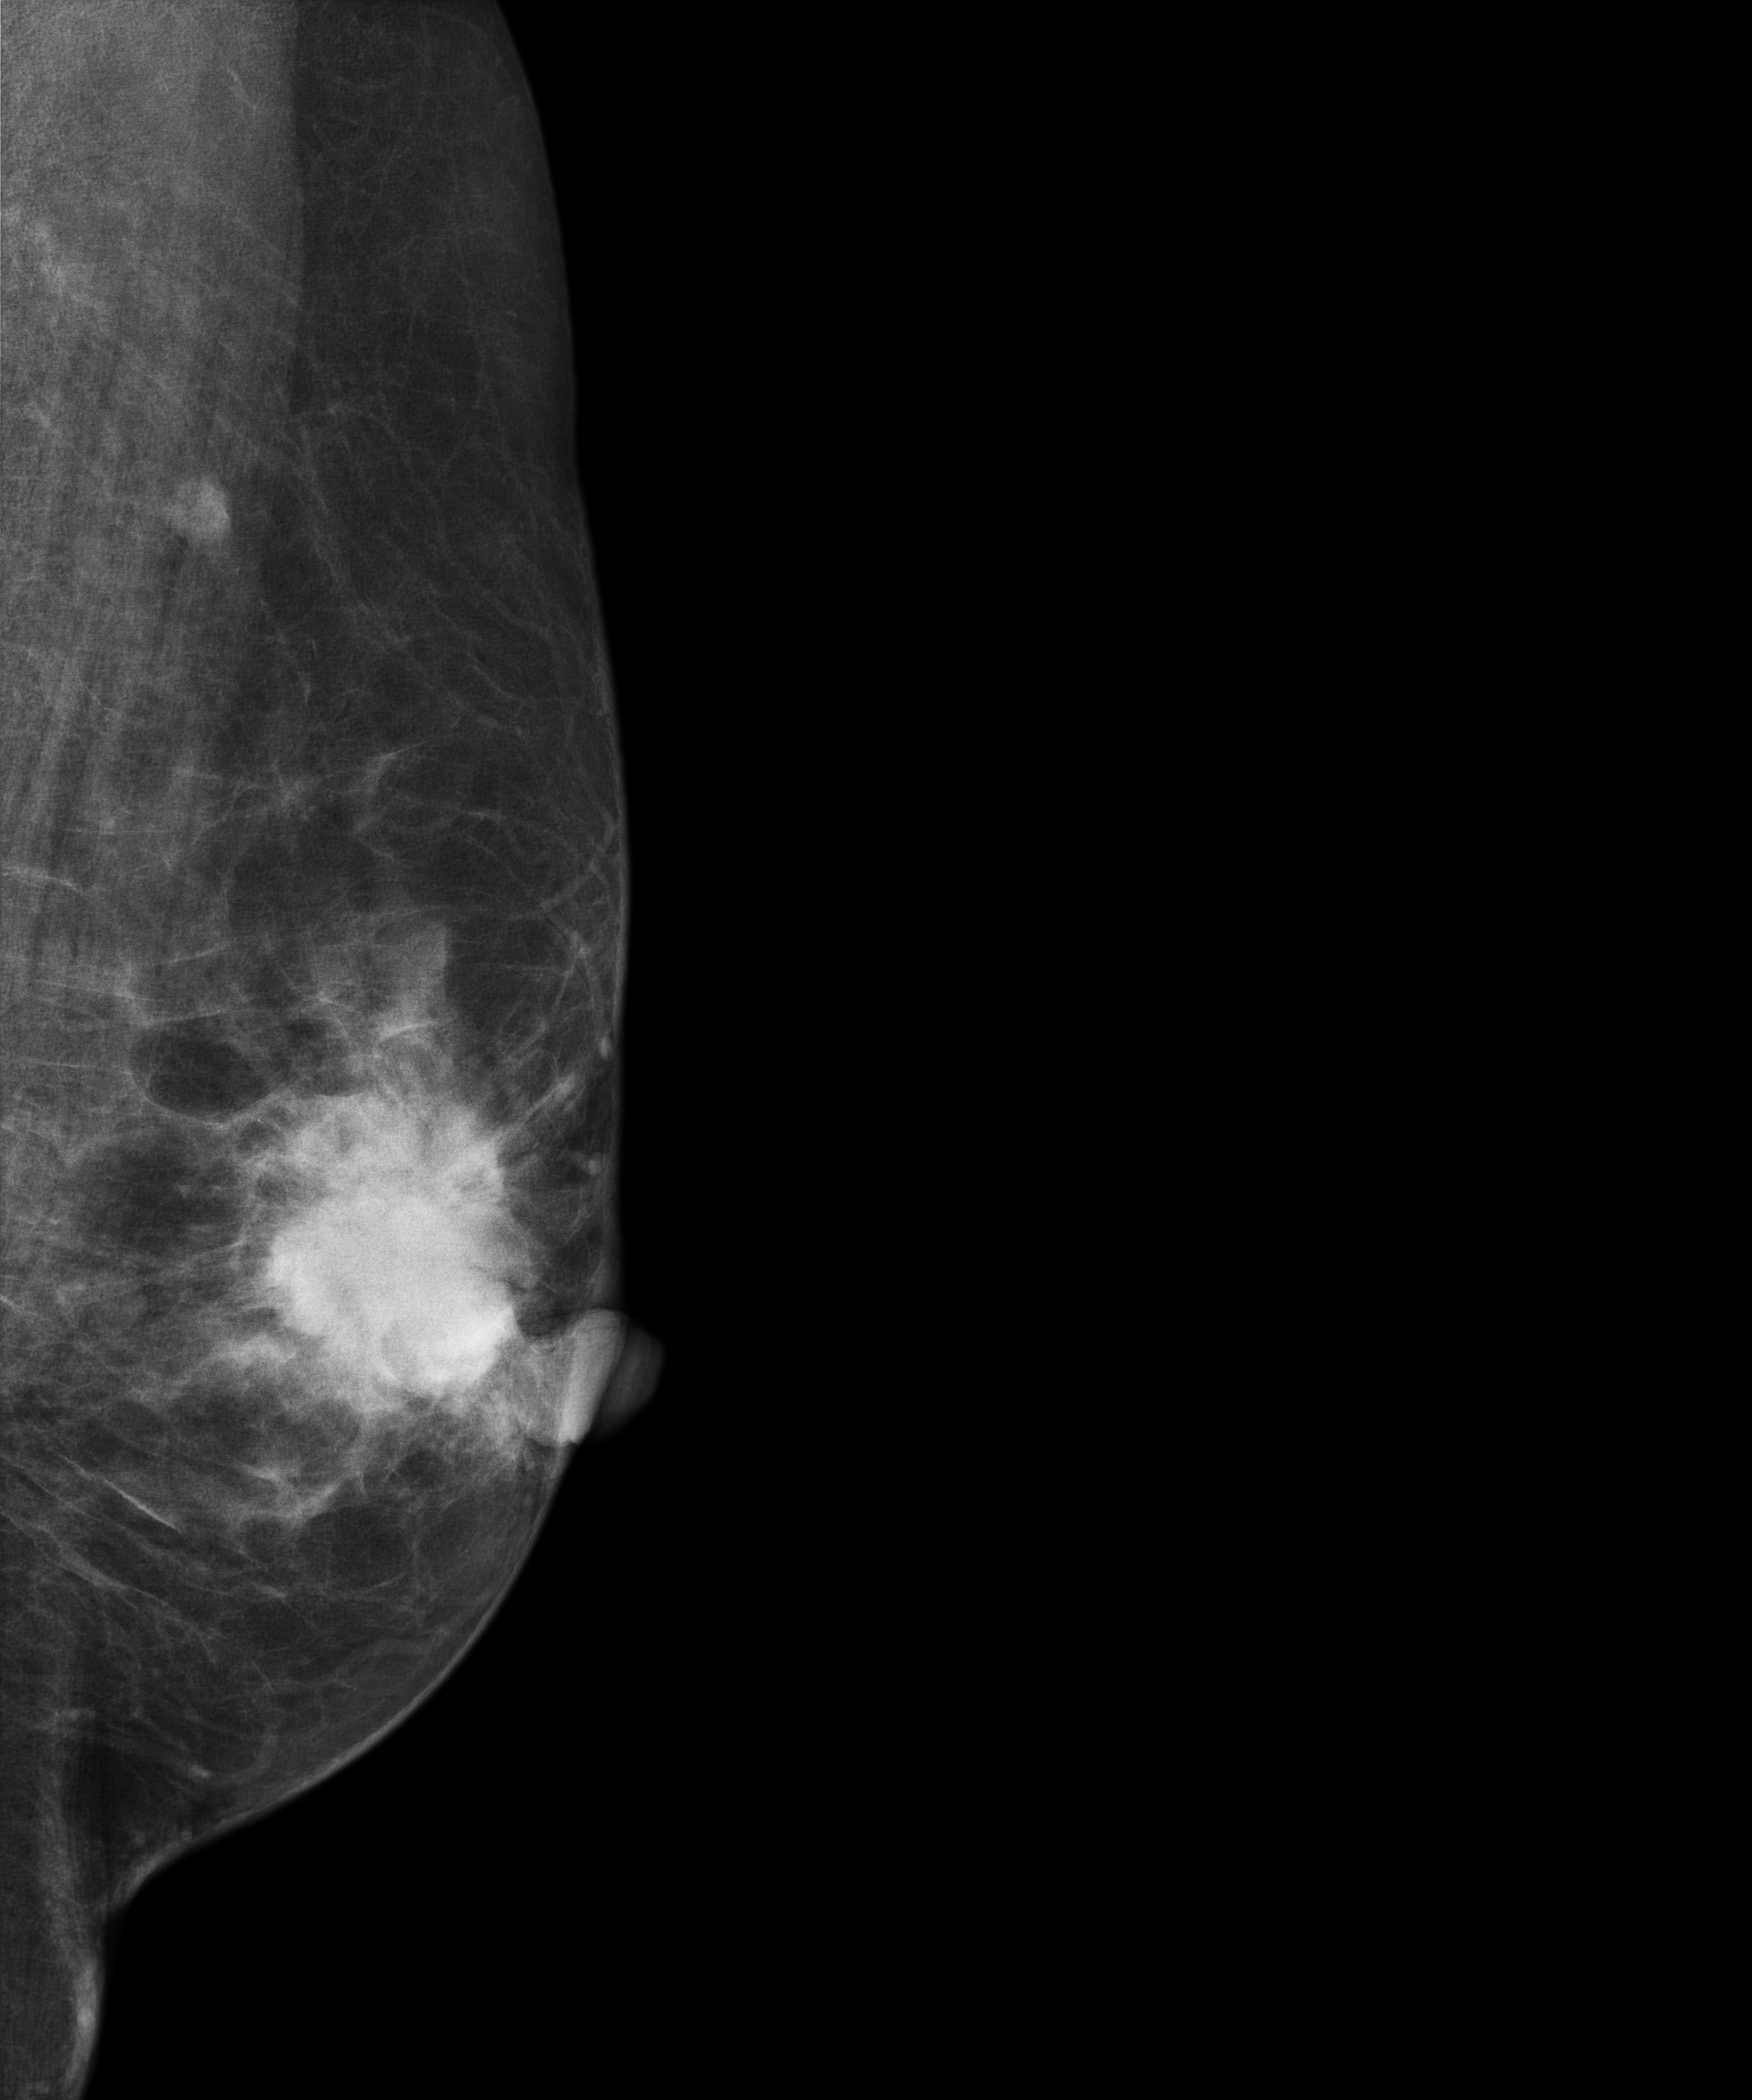
Left-breast mammogram, medio-lateral oblique. Patient age 58.
This breast has a mass, biopsy-confirmed malignant.